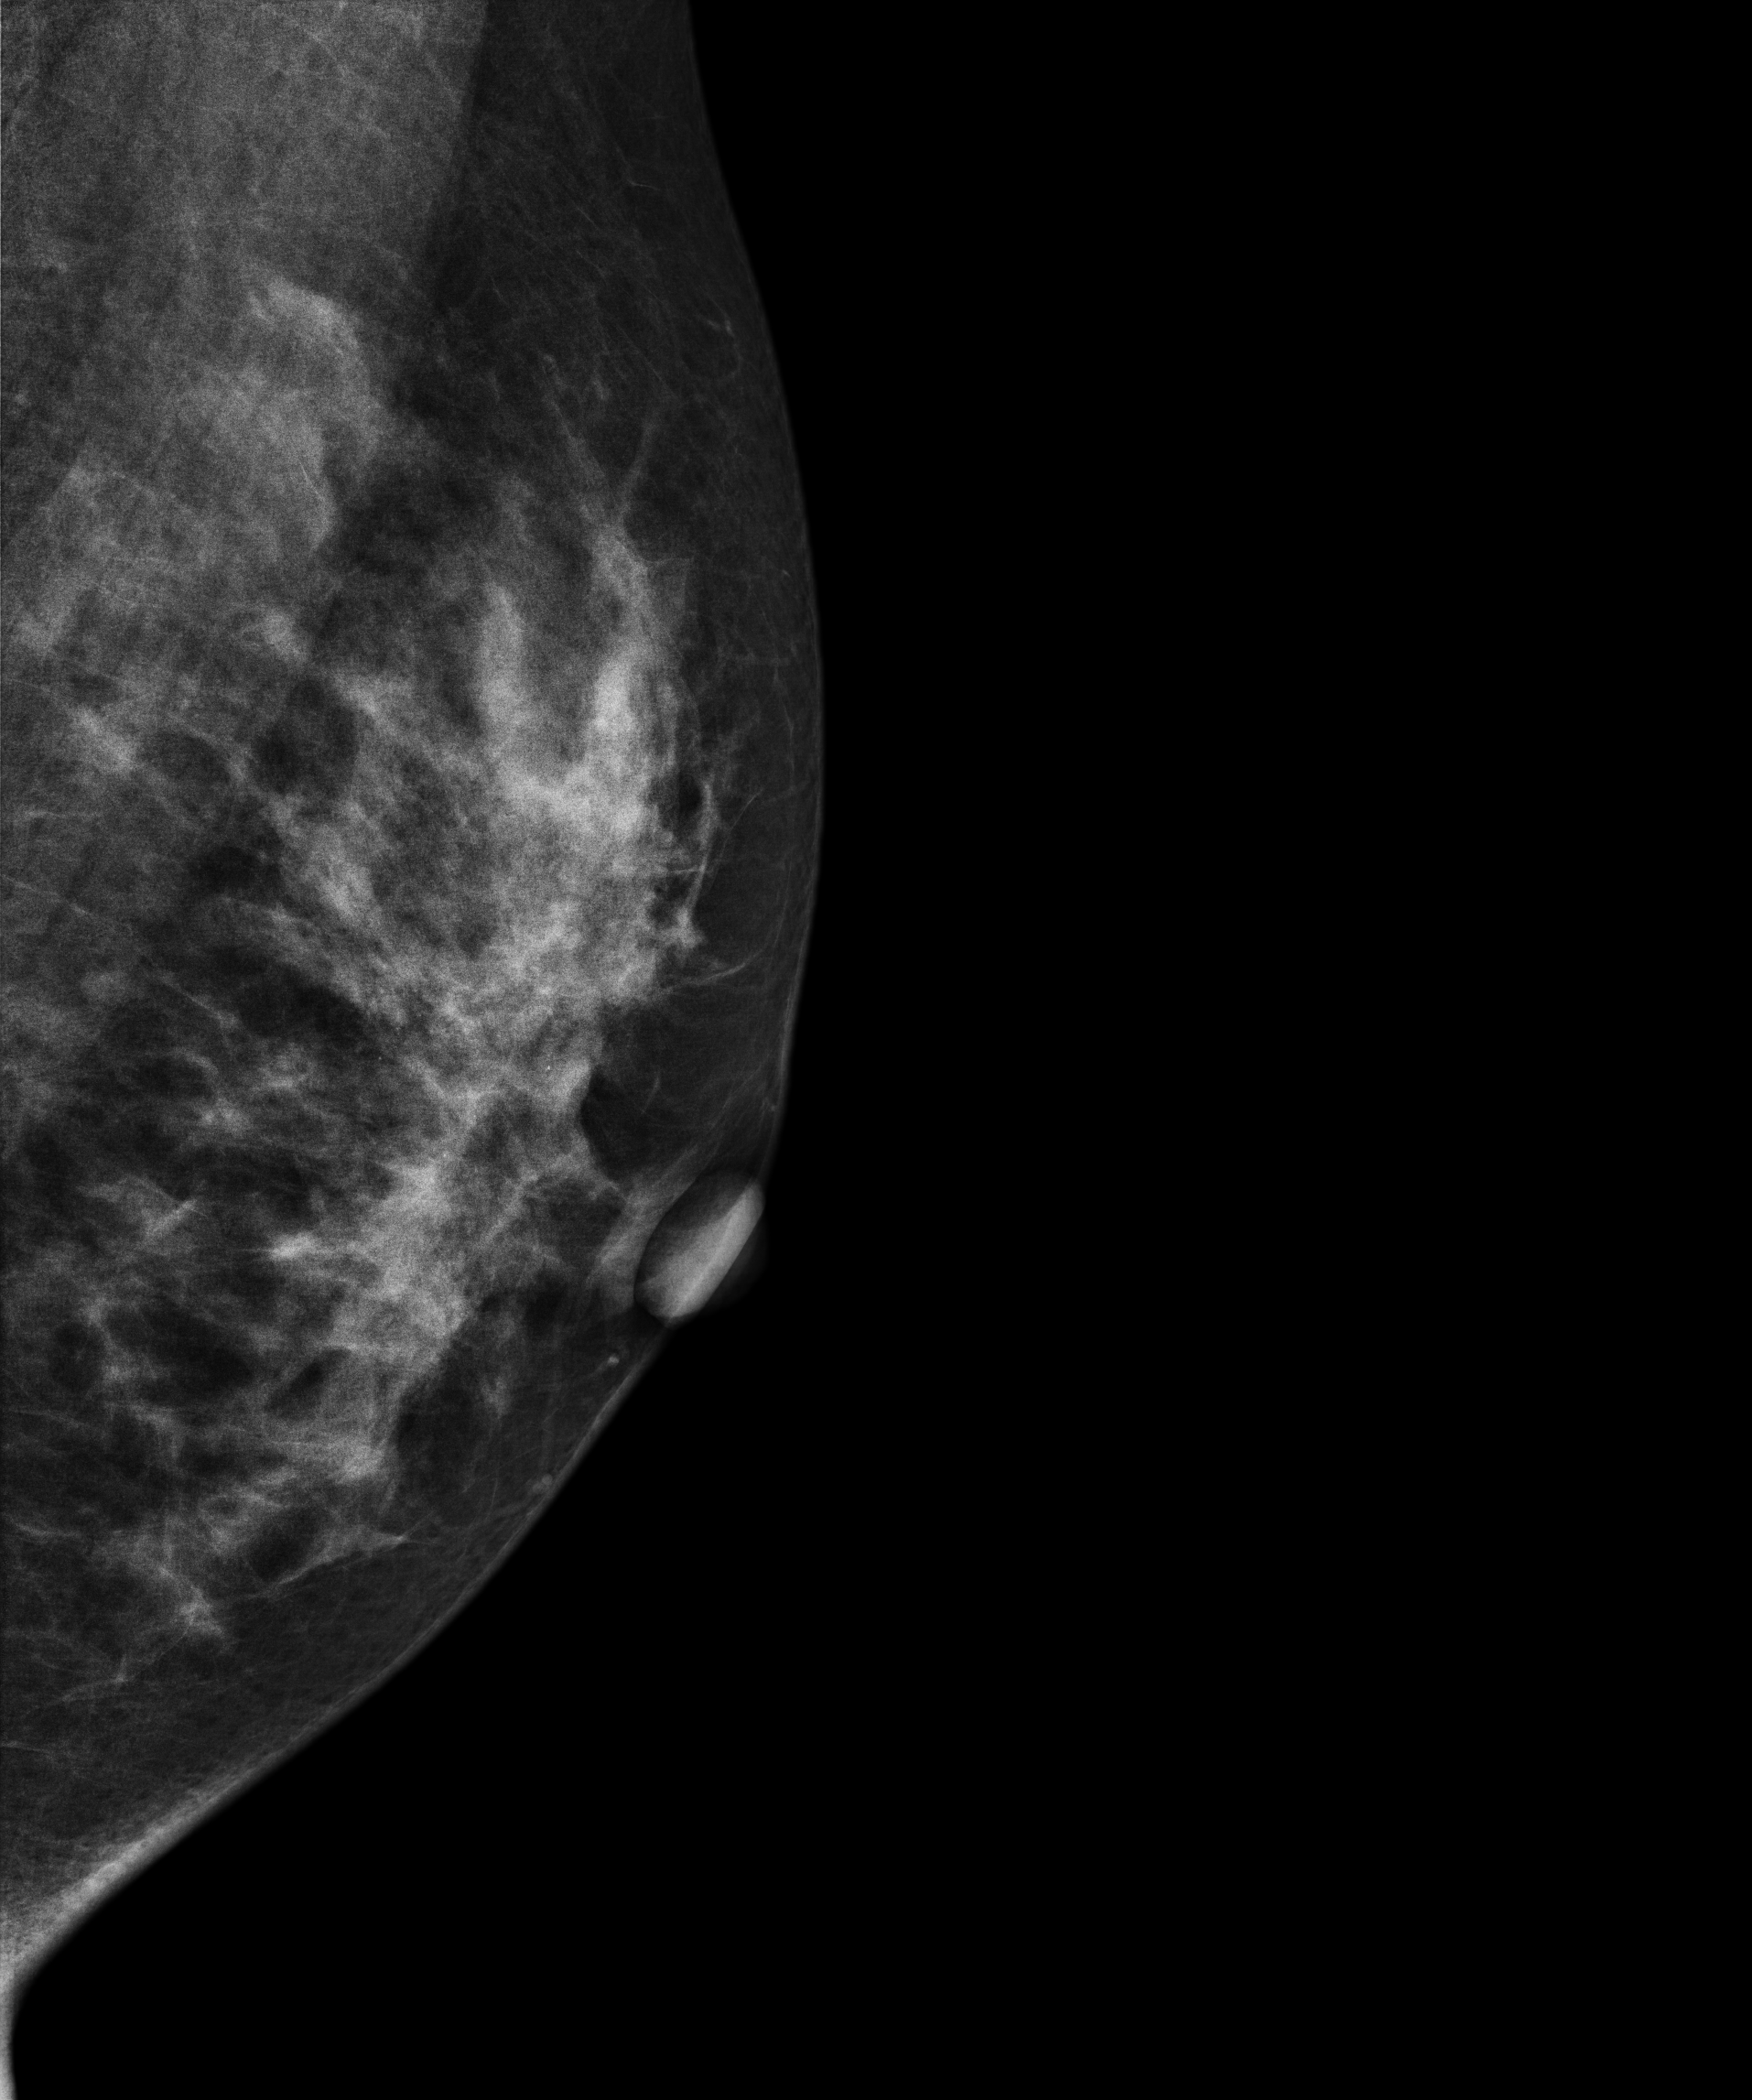
Mammogram, left breast, medio-lateral oblique view. Patient age 29.
Contralateral breast — no documented abnormality on this side.